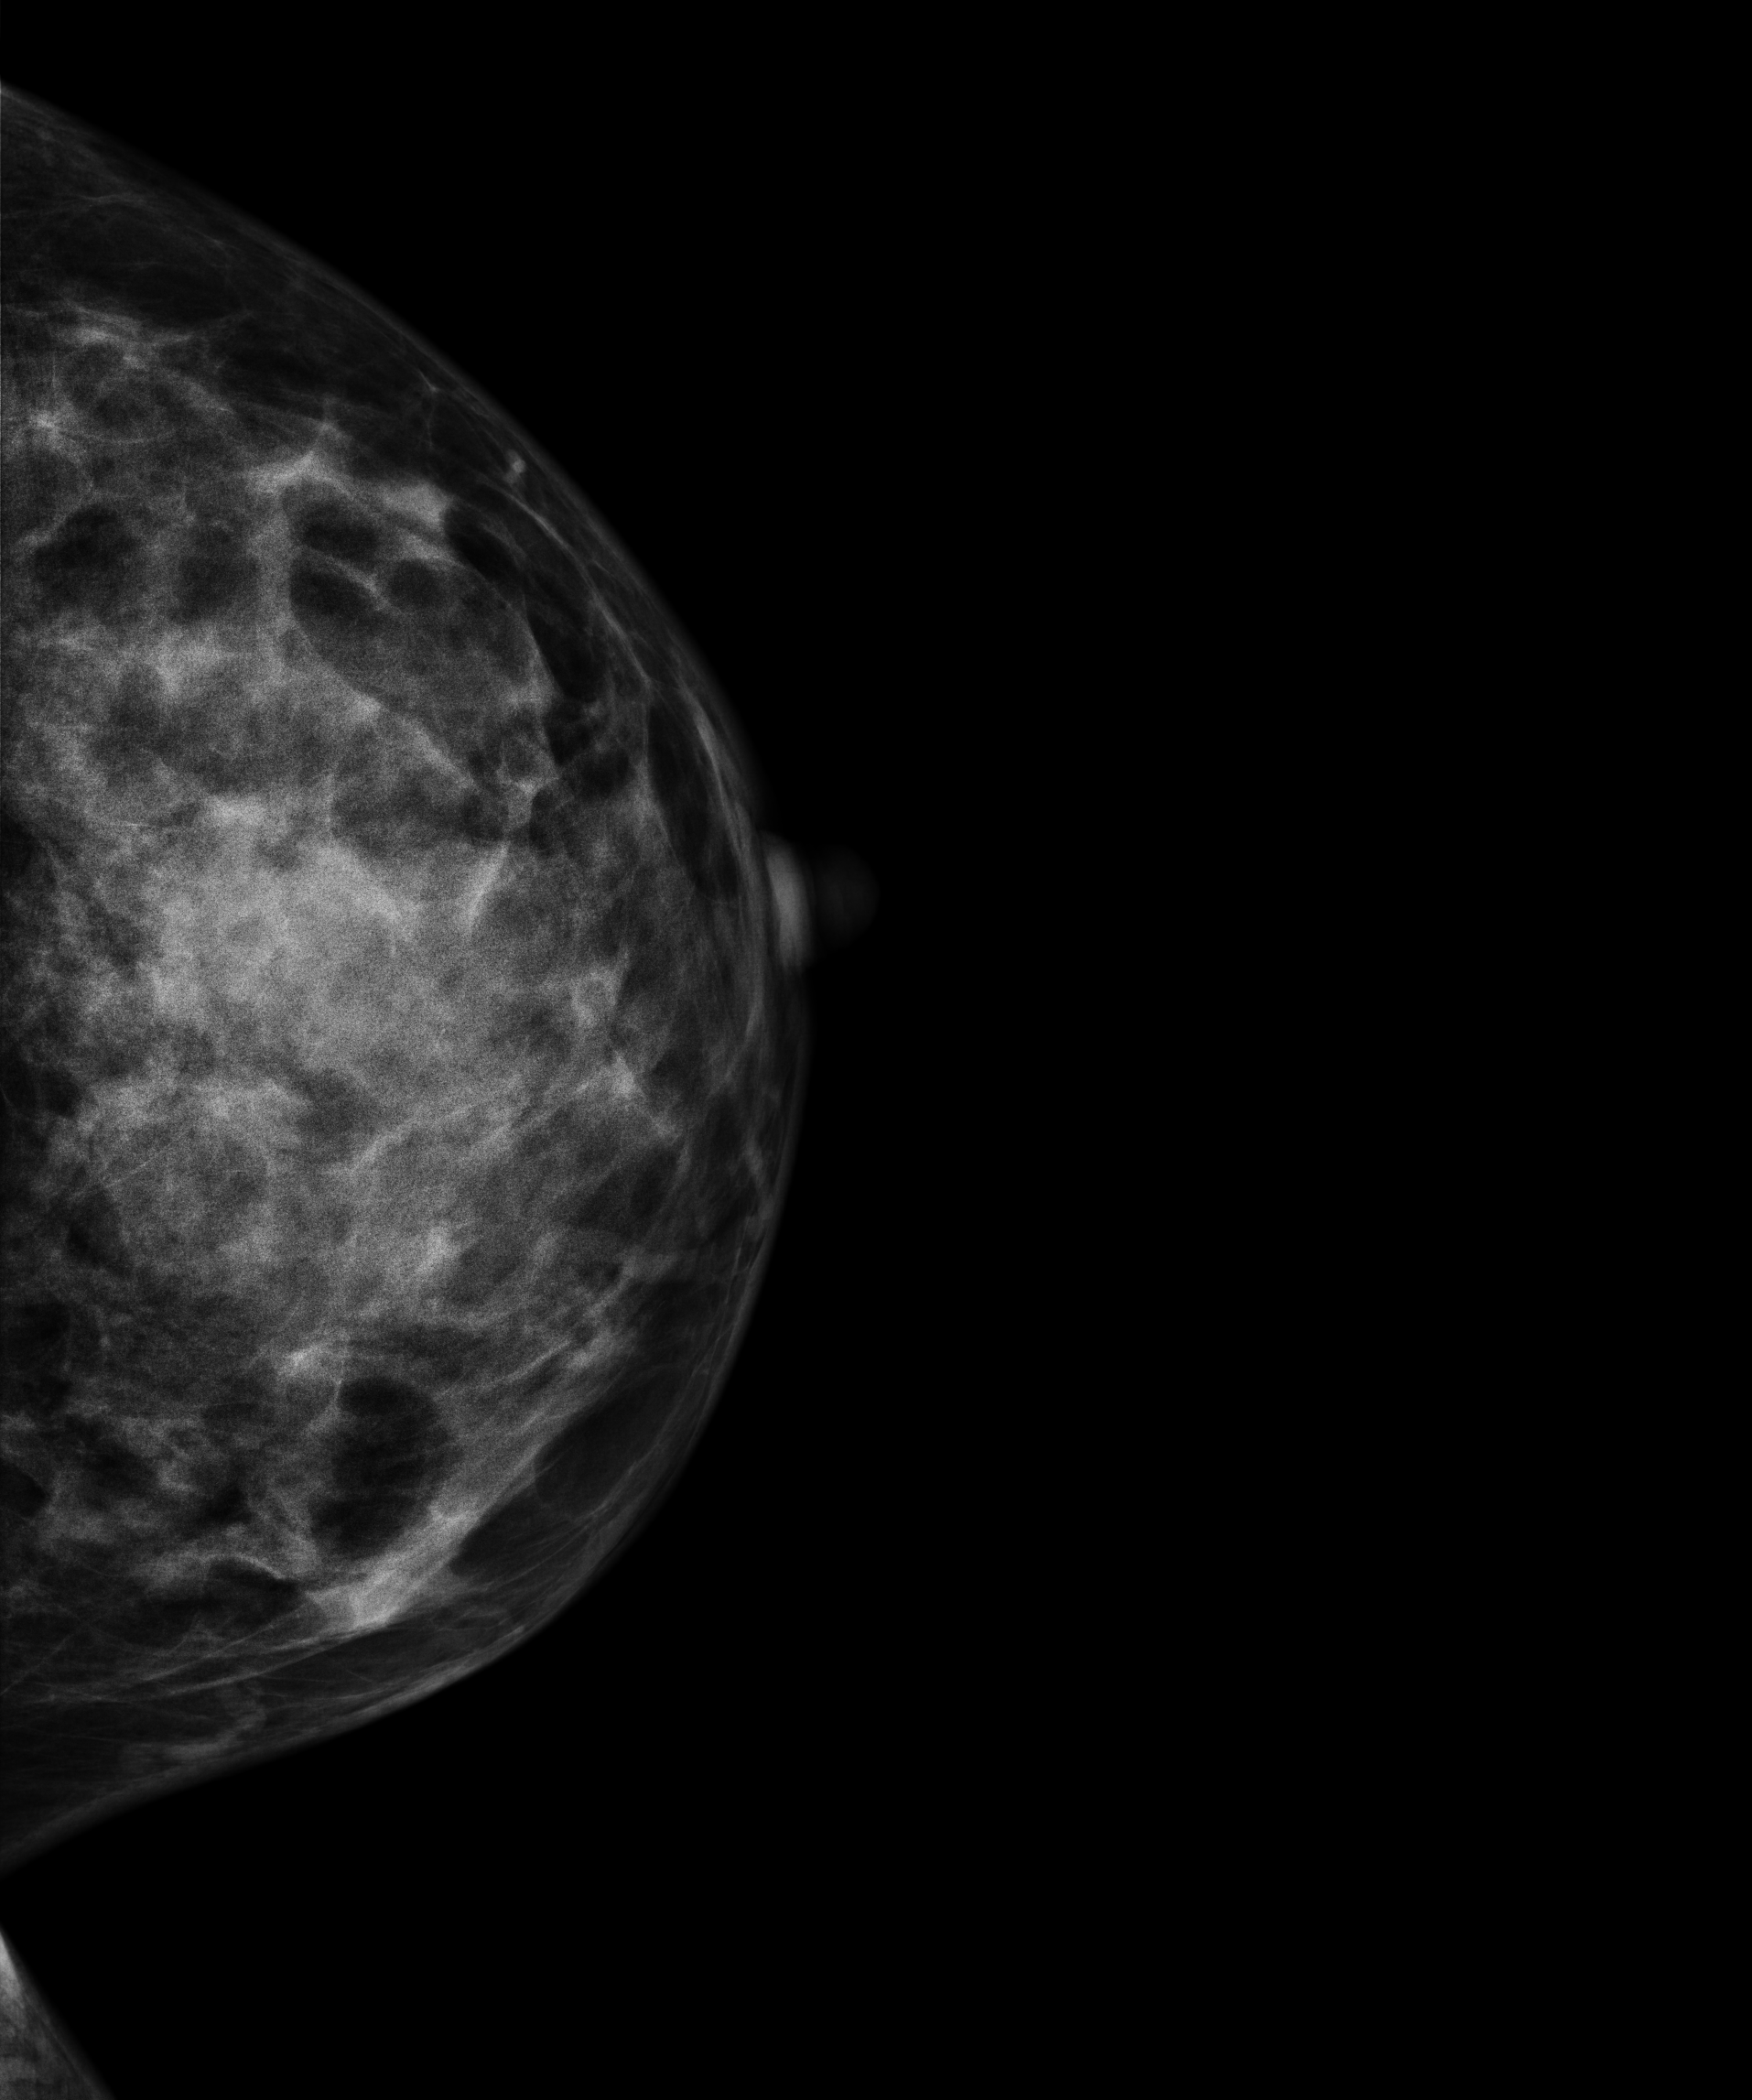
Mammogram, left breast, CC view. 47-year-old patient.
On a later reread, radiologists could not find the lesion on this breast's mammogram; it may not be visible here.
This breast has a mass, pathology-confirmed malignant. Molecular subtype: luminal B.